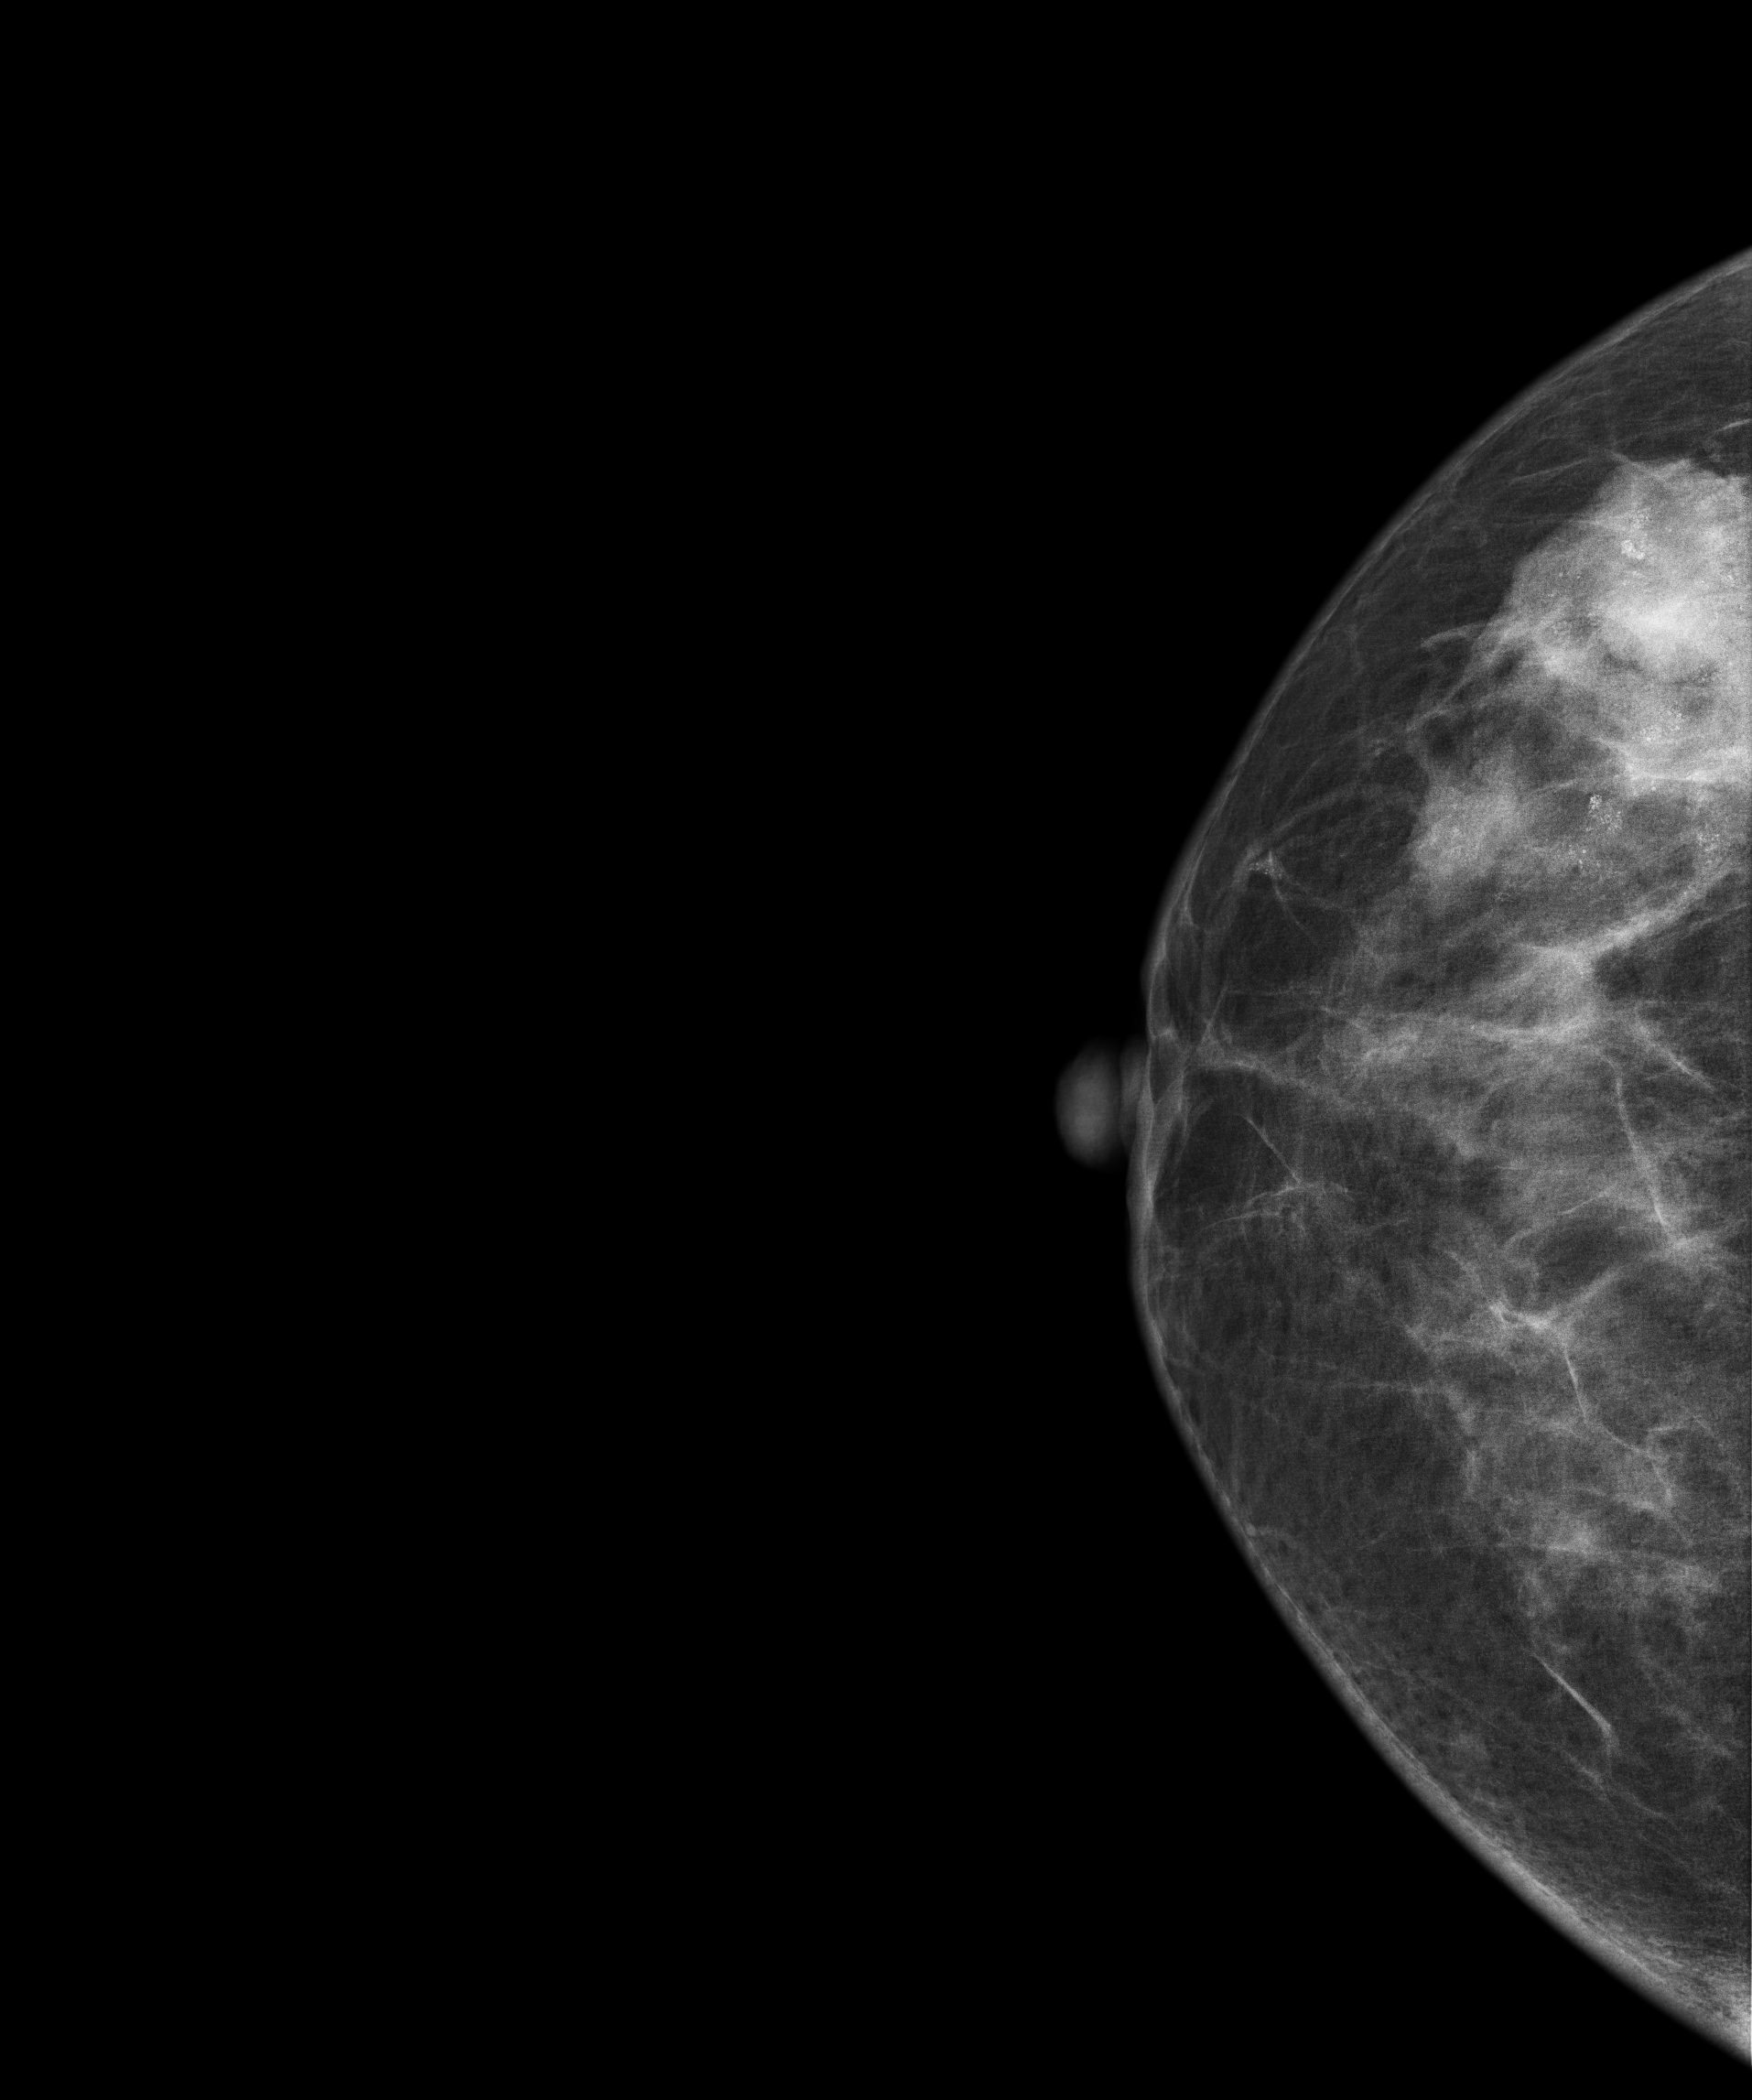
Mammogram, right breast, CC view. Patient age 36.
This breast has a mass and calcifications, biopsy-proven malignant. Molecular subtype: luminal B.